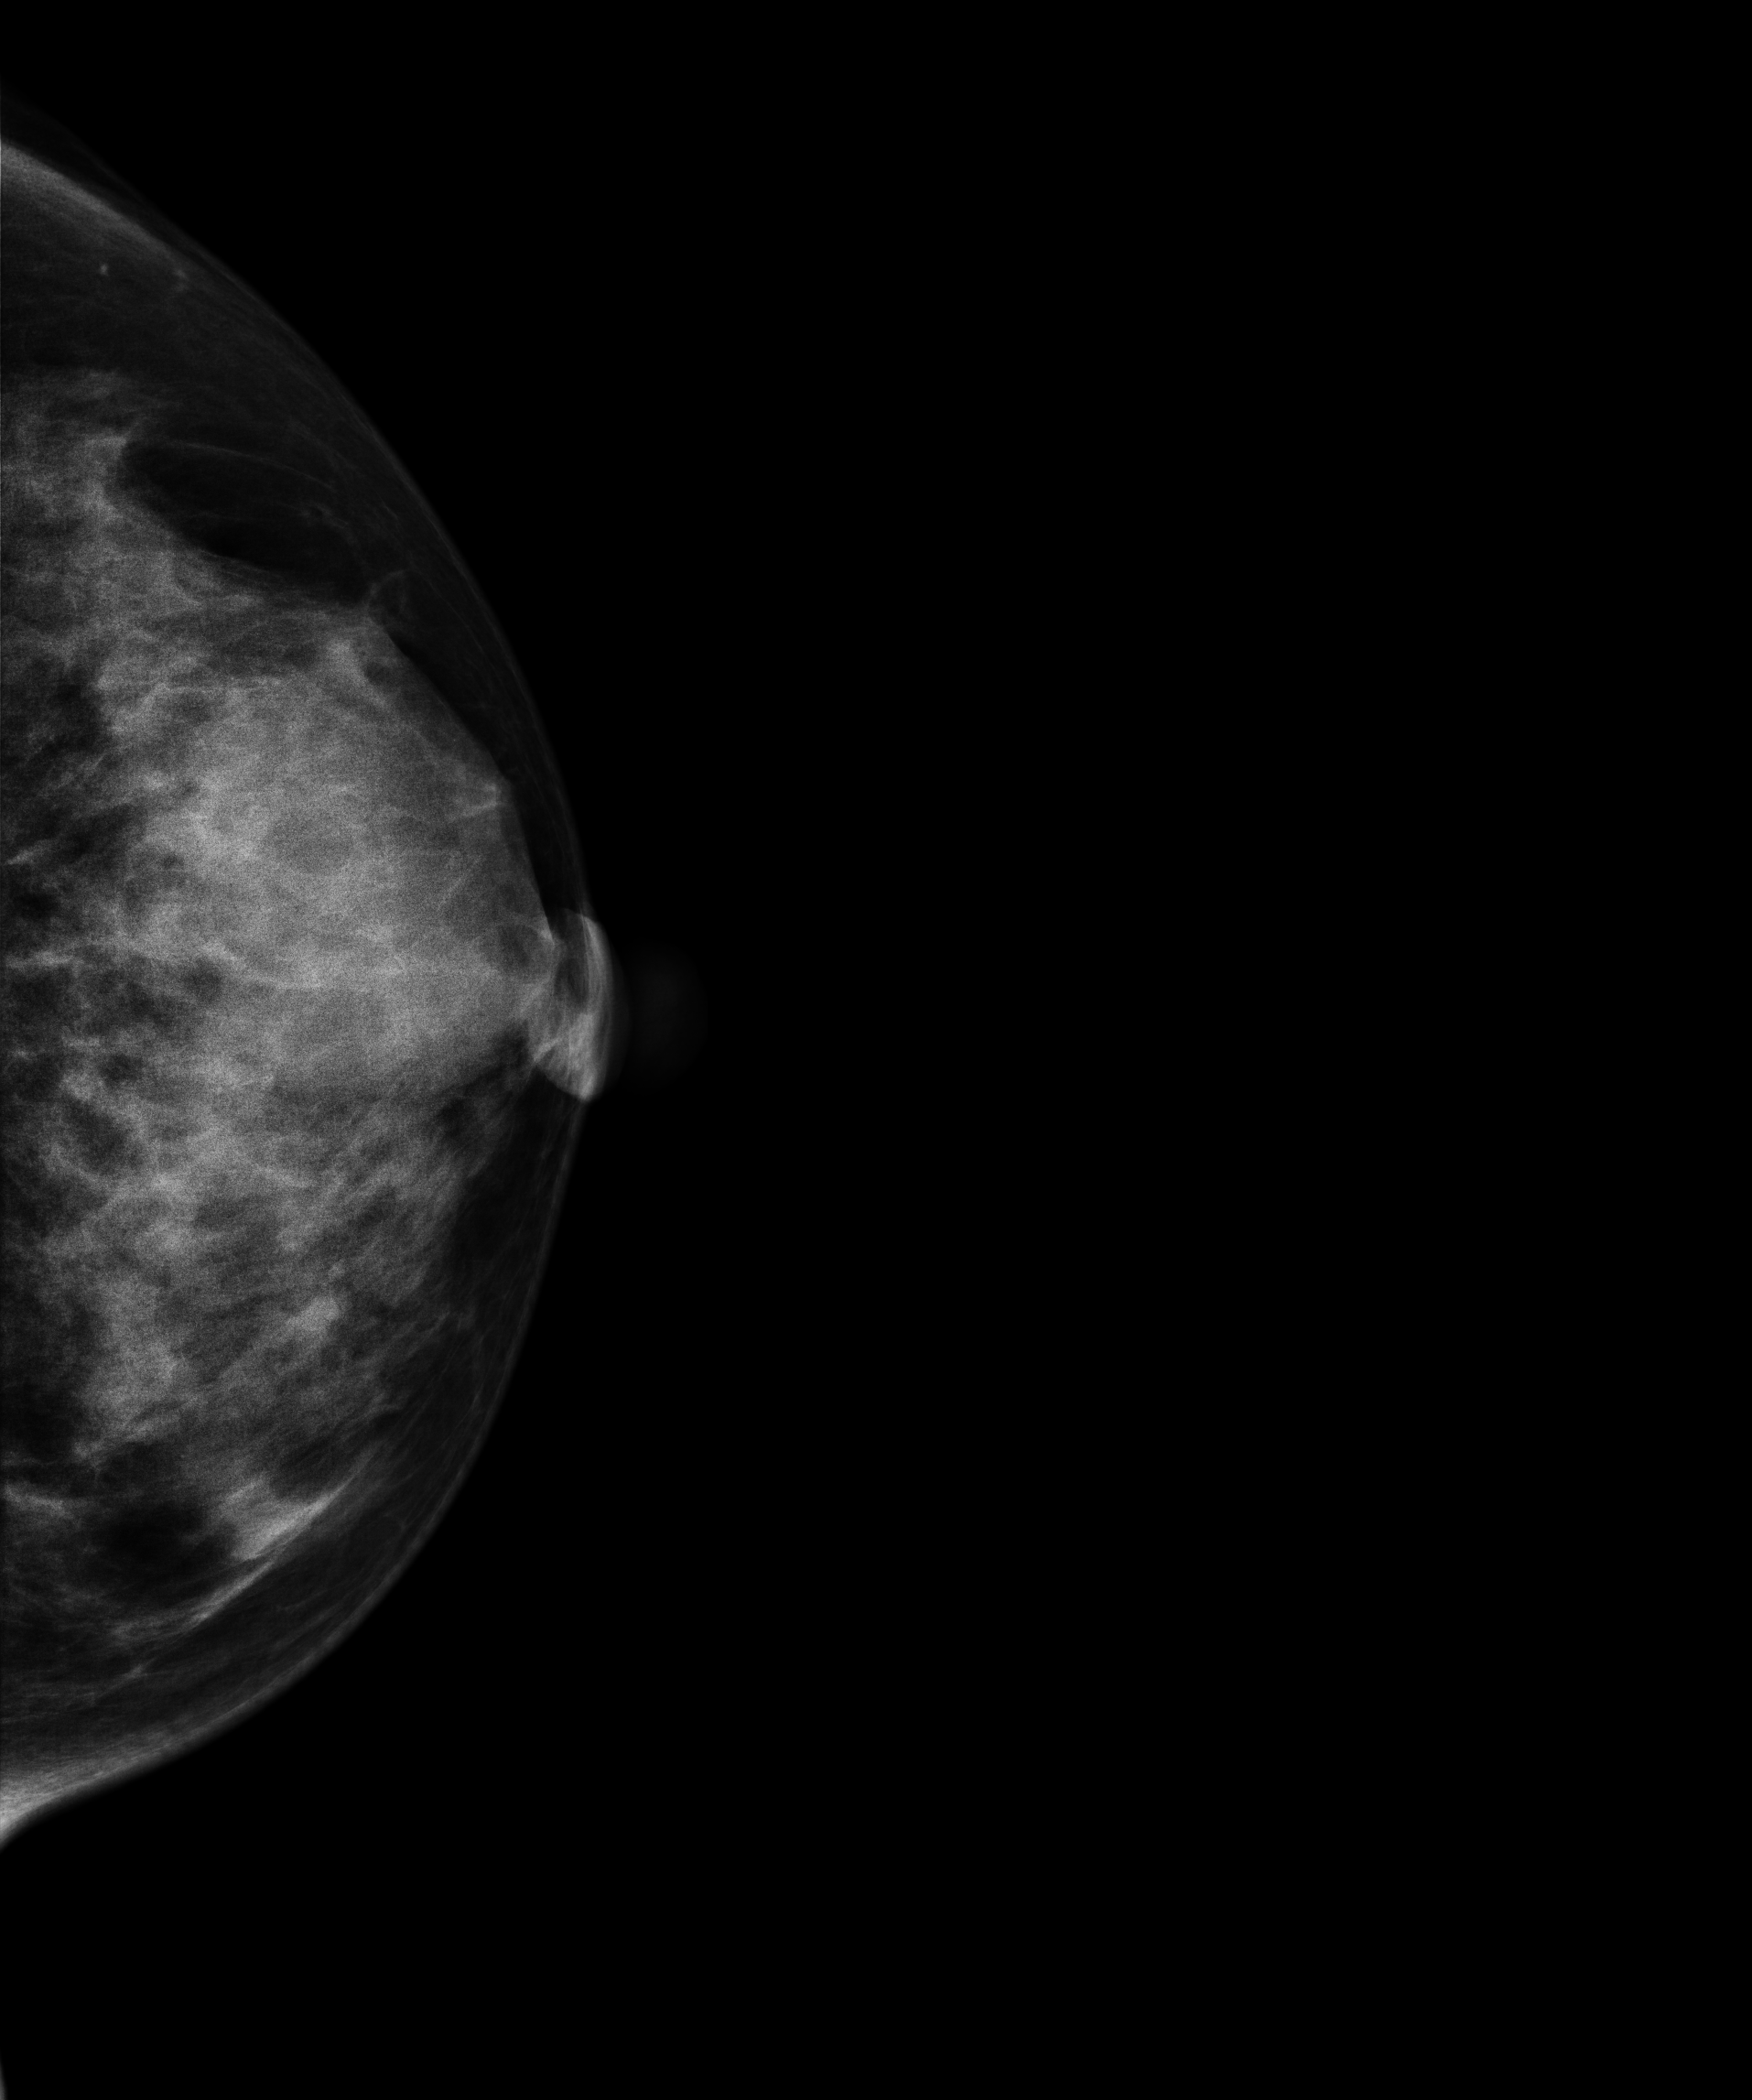
Mammogram, left breast, cranio-caudal view. 45-year-old patient.
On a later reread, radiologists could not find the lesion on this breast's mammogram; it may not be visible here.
This breast has a mass, biopsy-confirmed benign.